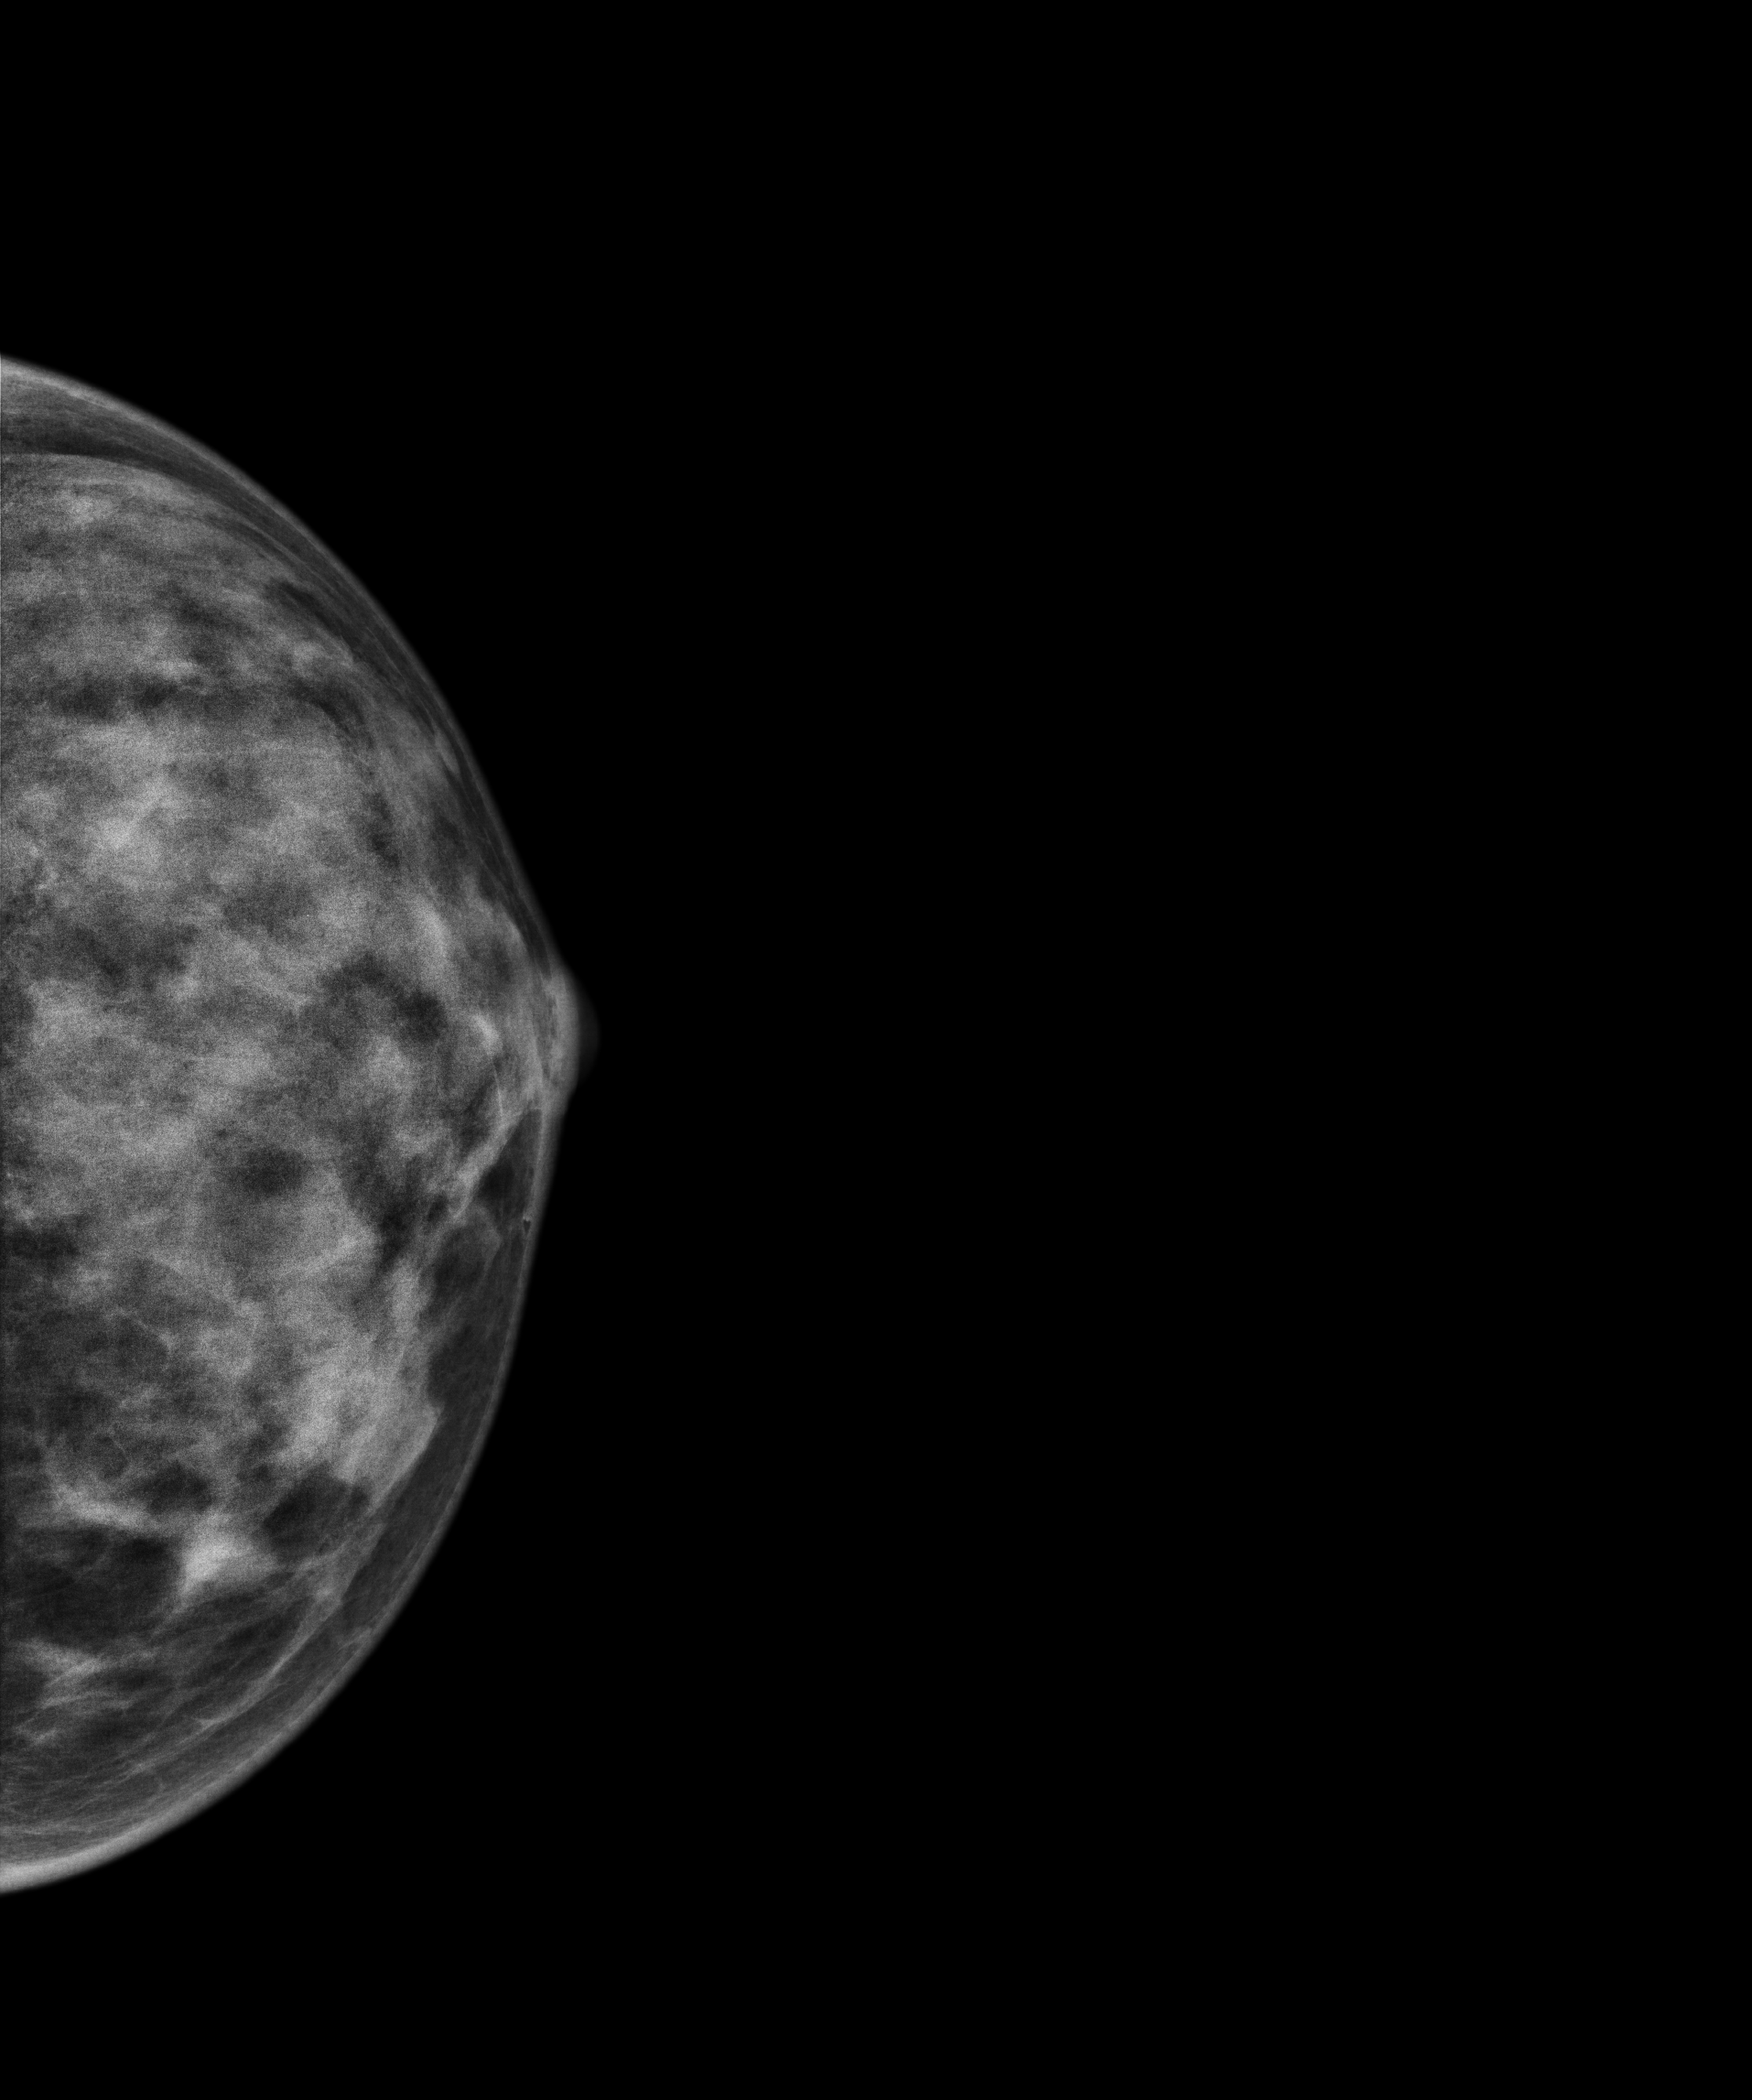
CC mammogram of the left breast. 42-year-old patient.
This breast has a mass, biopsy-proven malignant. Molecular subtype: luminal B.